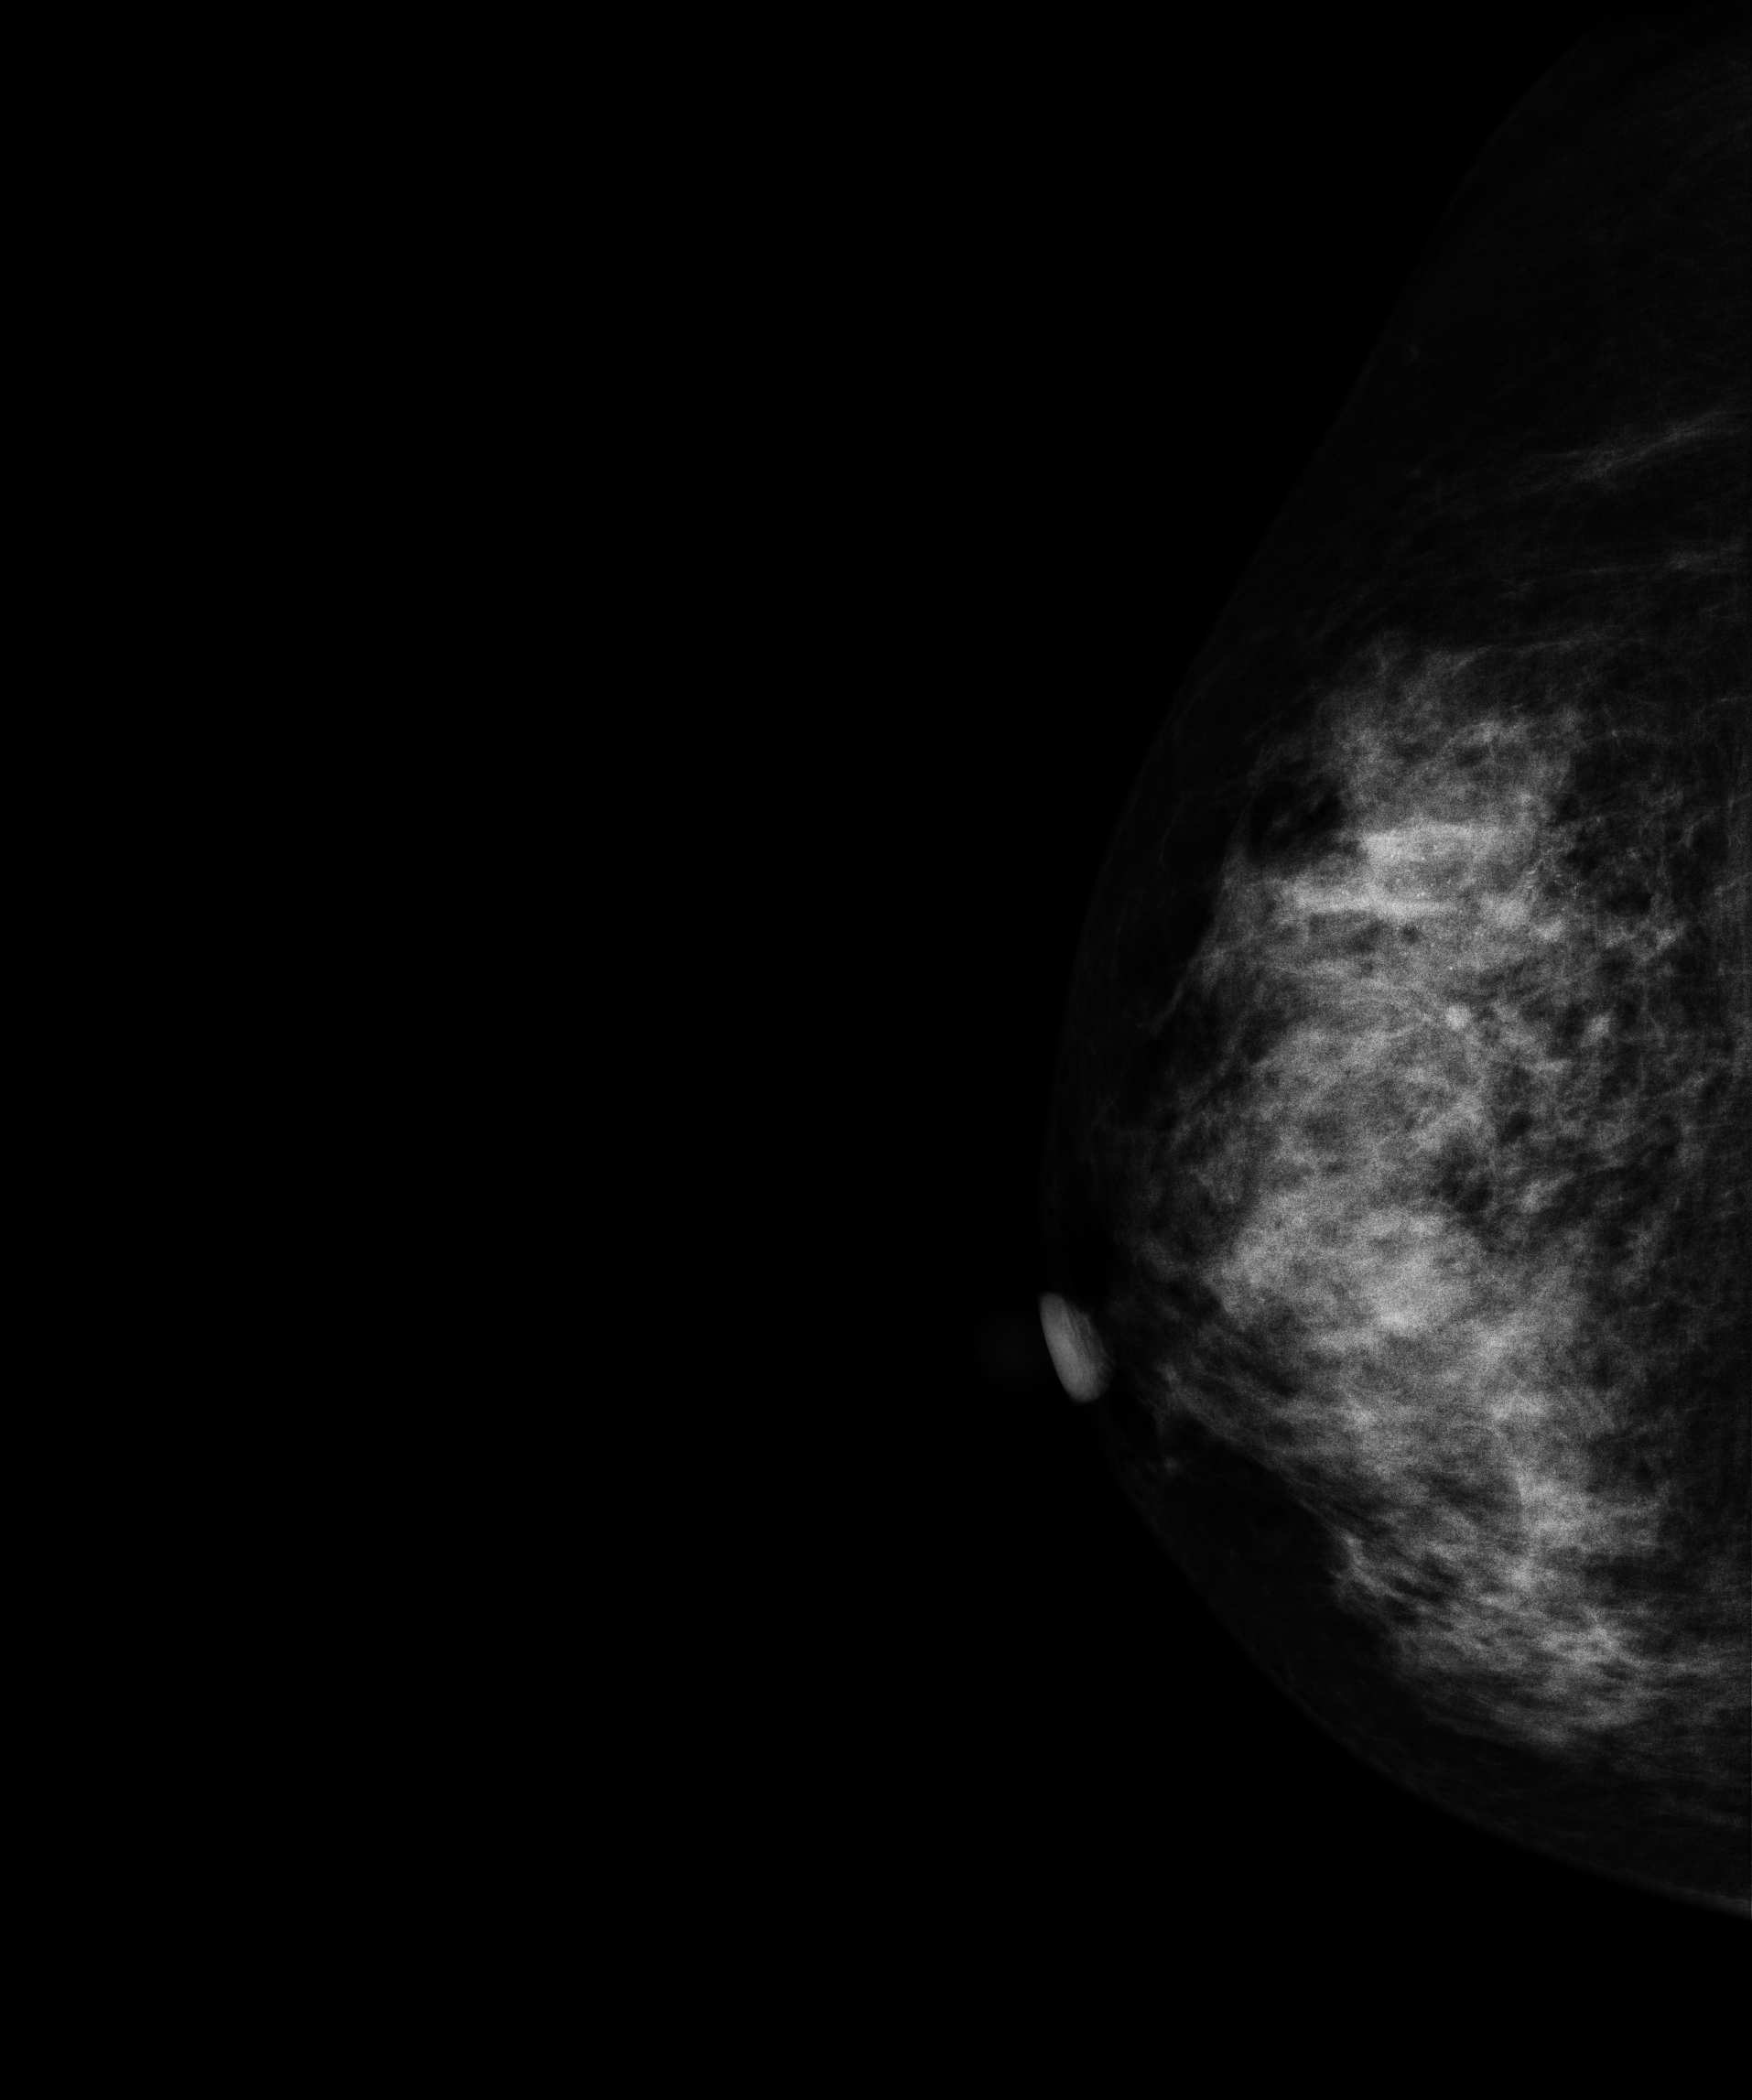
Digital mammography. Right breast, cranio-caudal projection. 46 y/o patient.
This breast has calcifications, pathology-confirmed malignant.